Cranio-caudal mammogram of the right breast. 66 y/o patient.
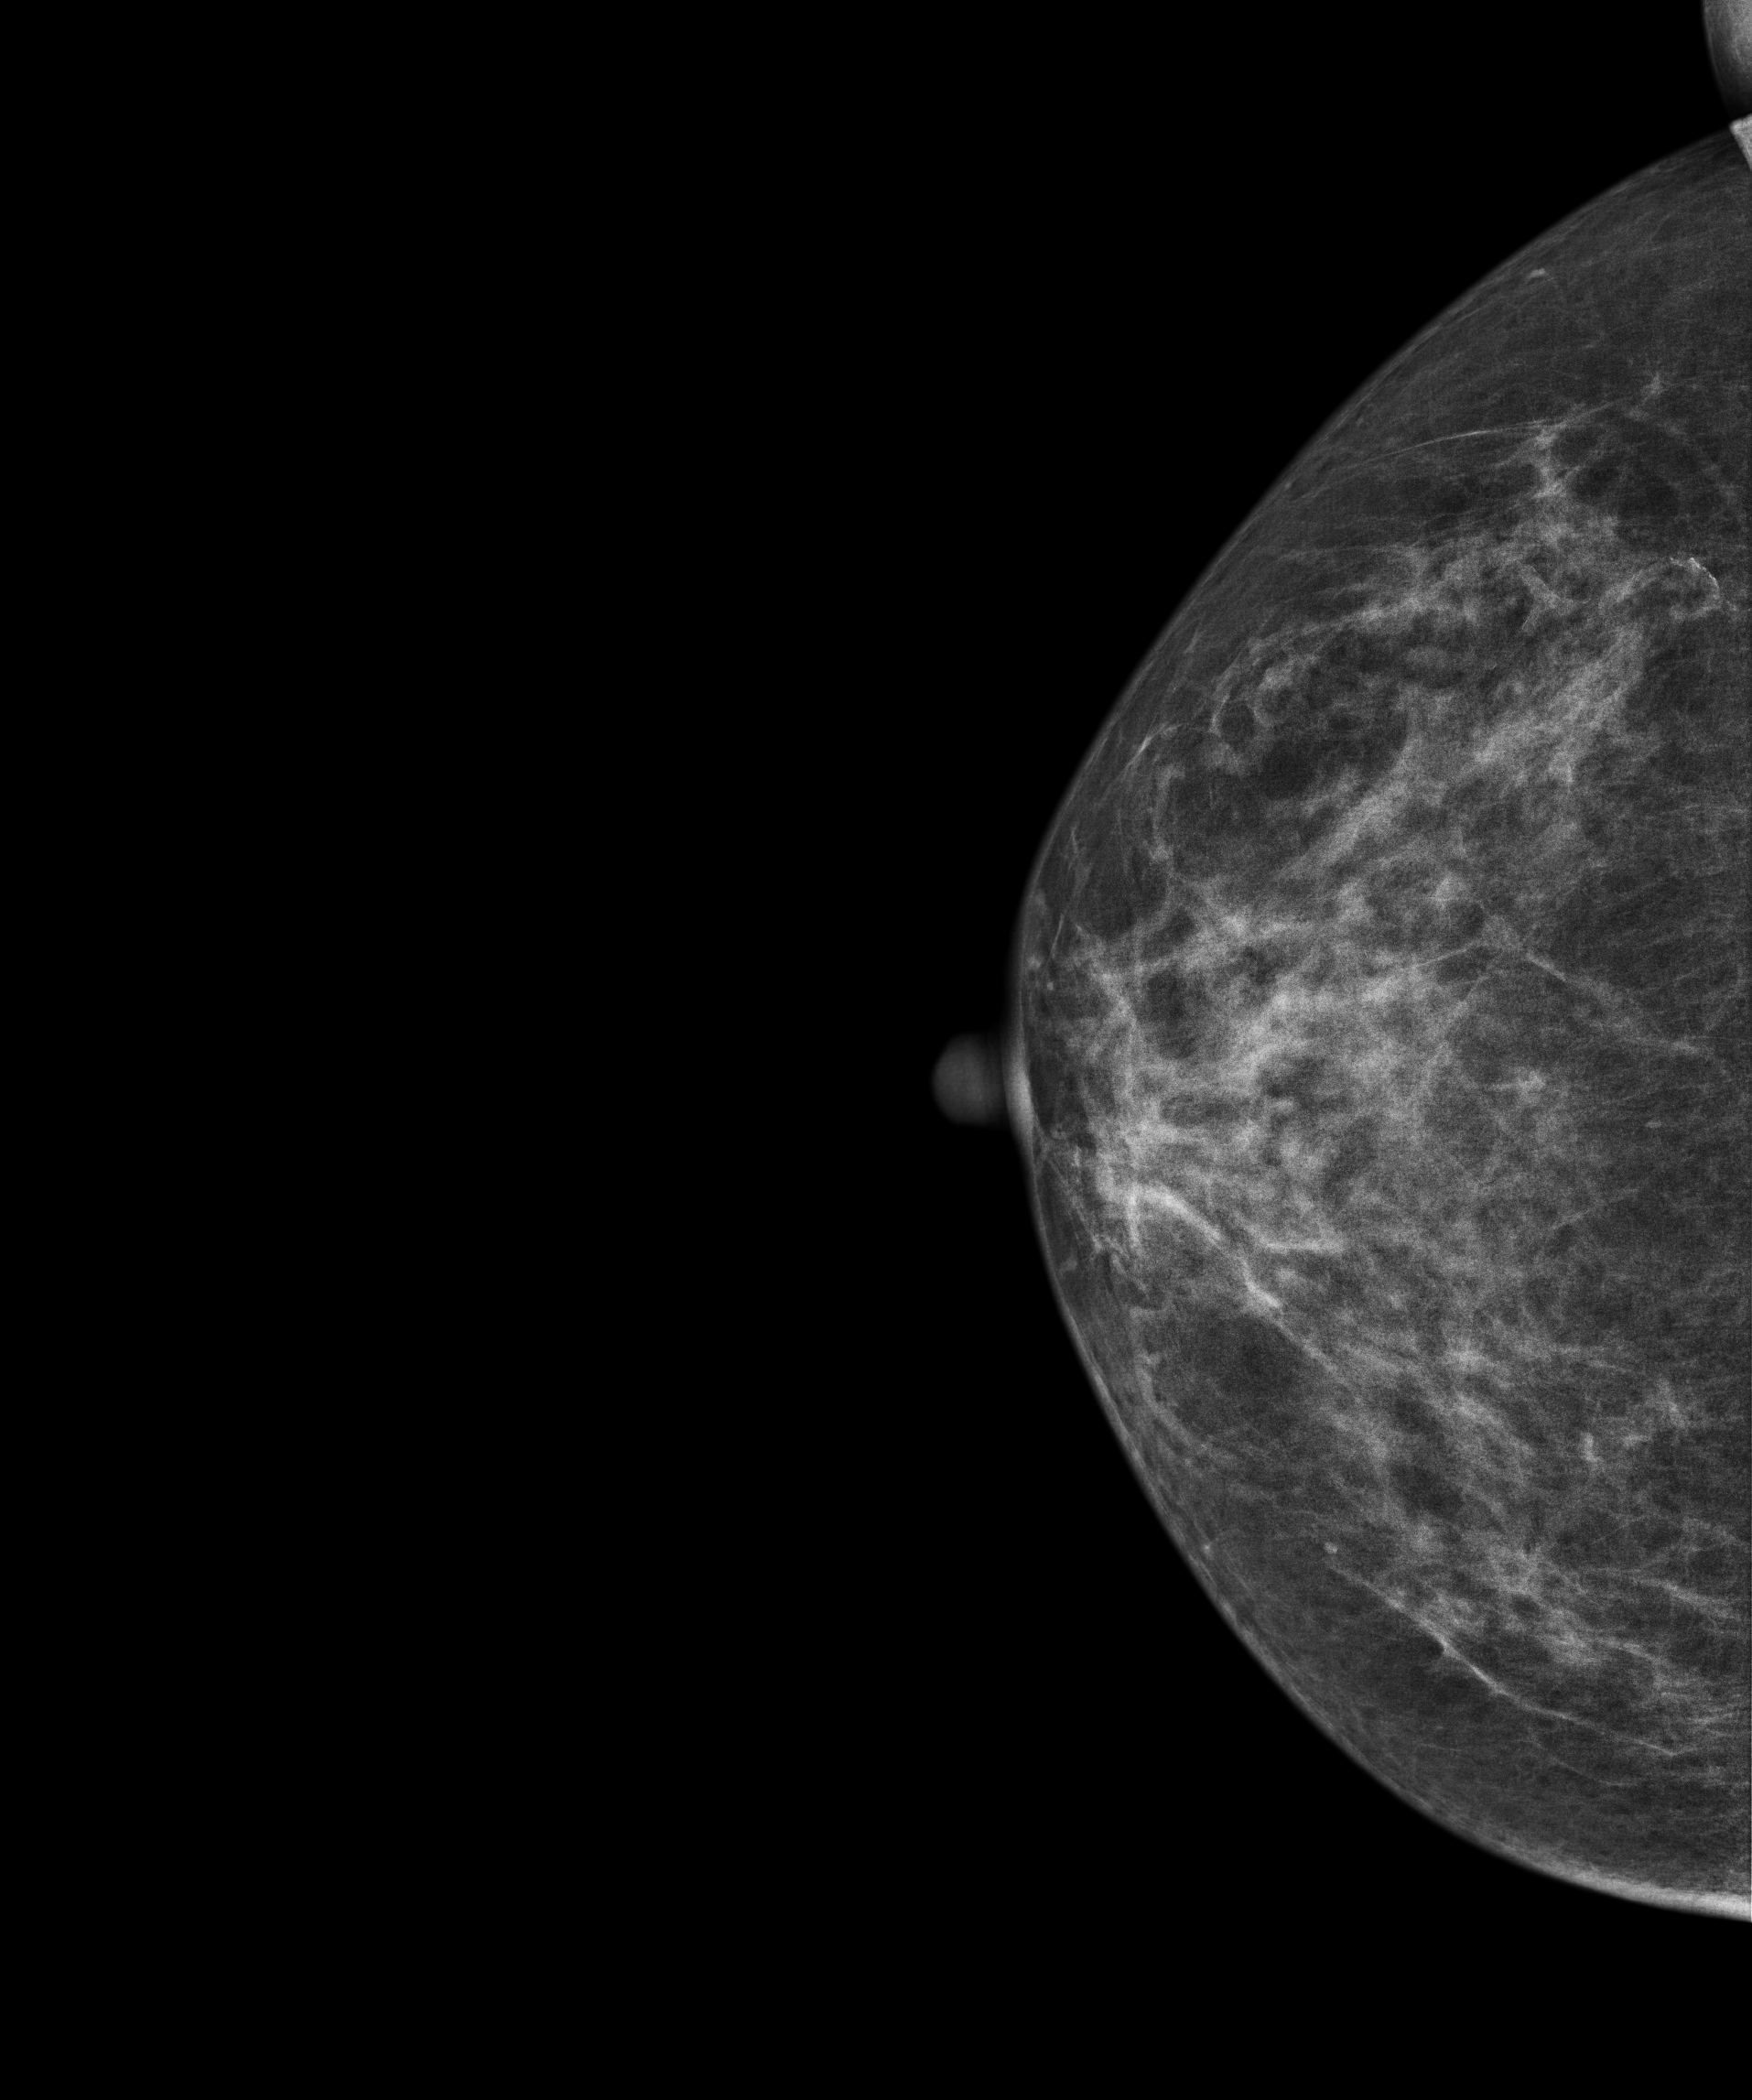
Contralateral breast — no documented abnormality on this side.